MLO mammogram of the left breast. 42 y/o patient.
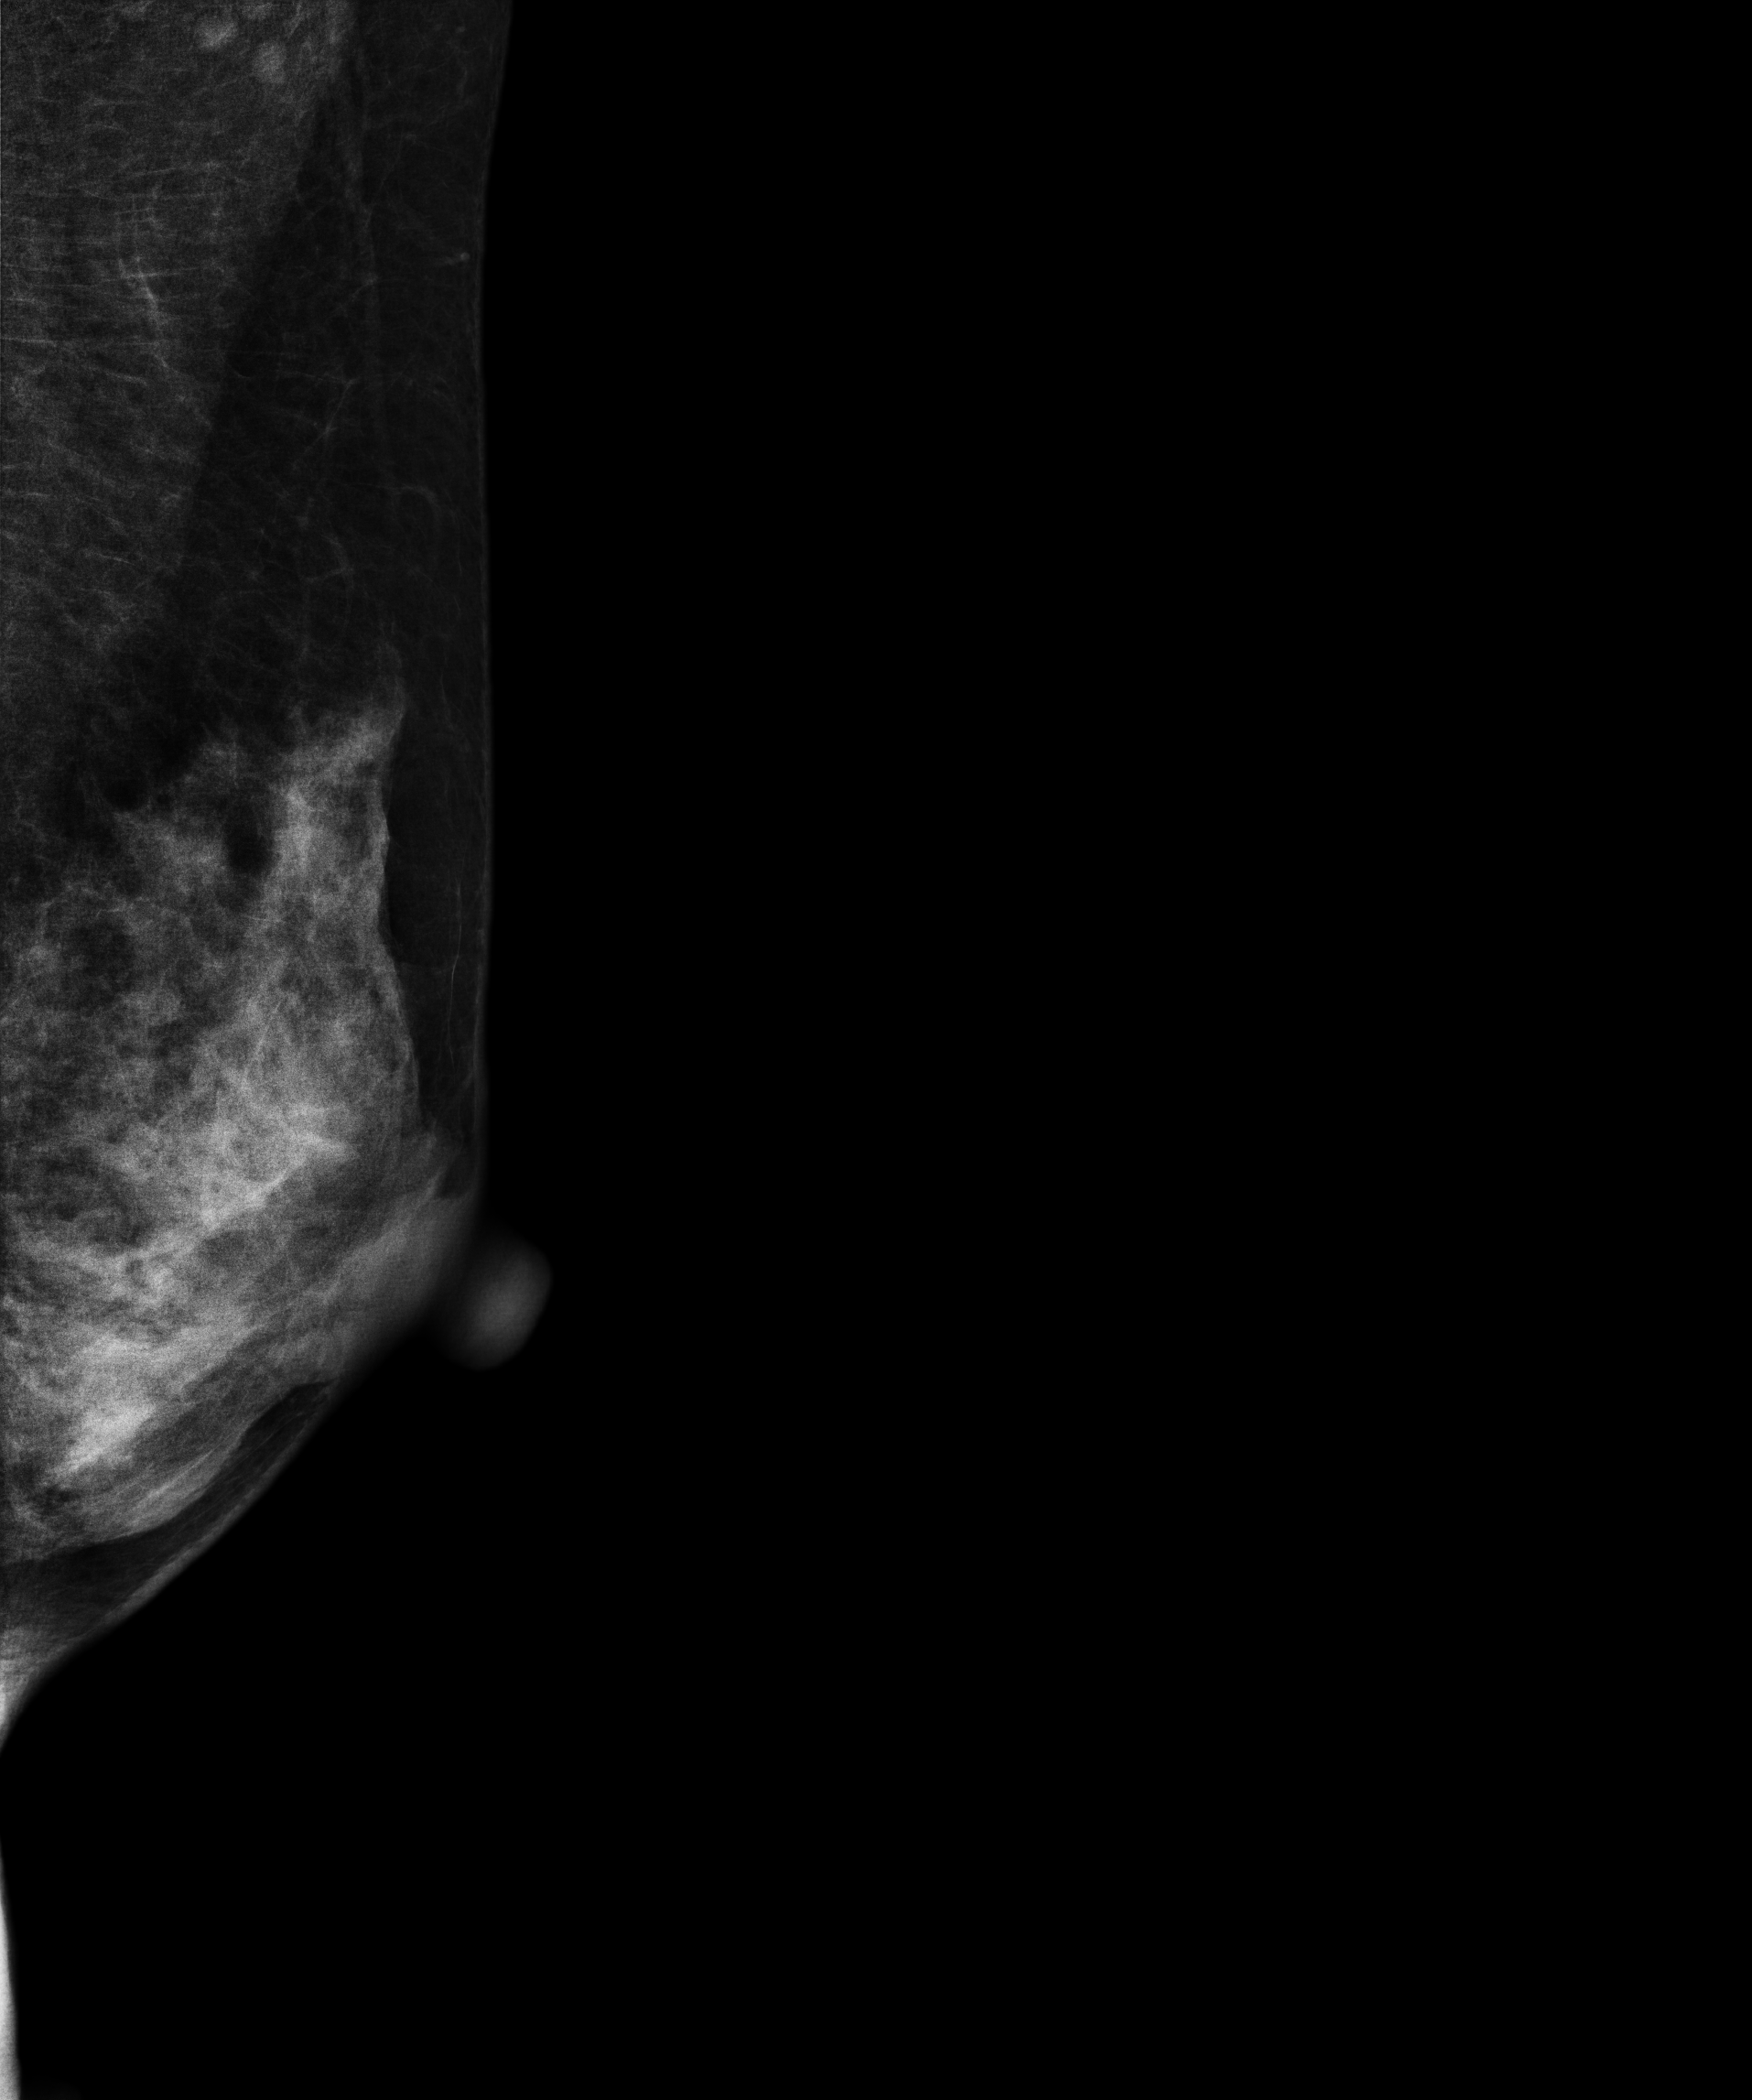
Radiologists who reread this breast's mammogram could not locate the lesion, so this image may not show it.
This breast has a mass, pathology-confirmed benign.